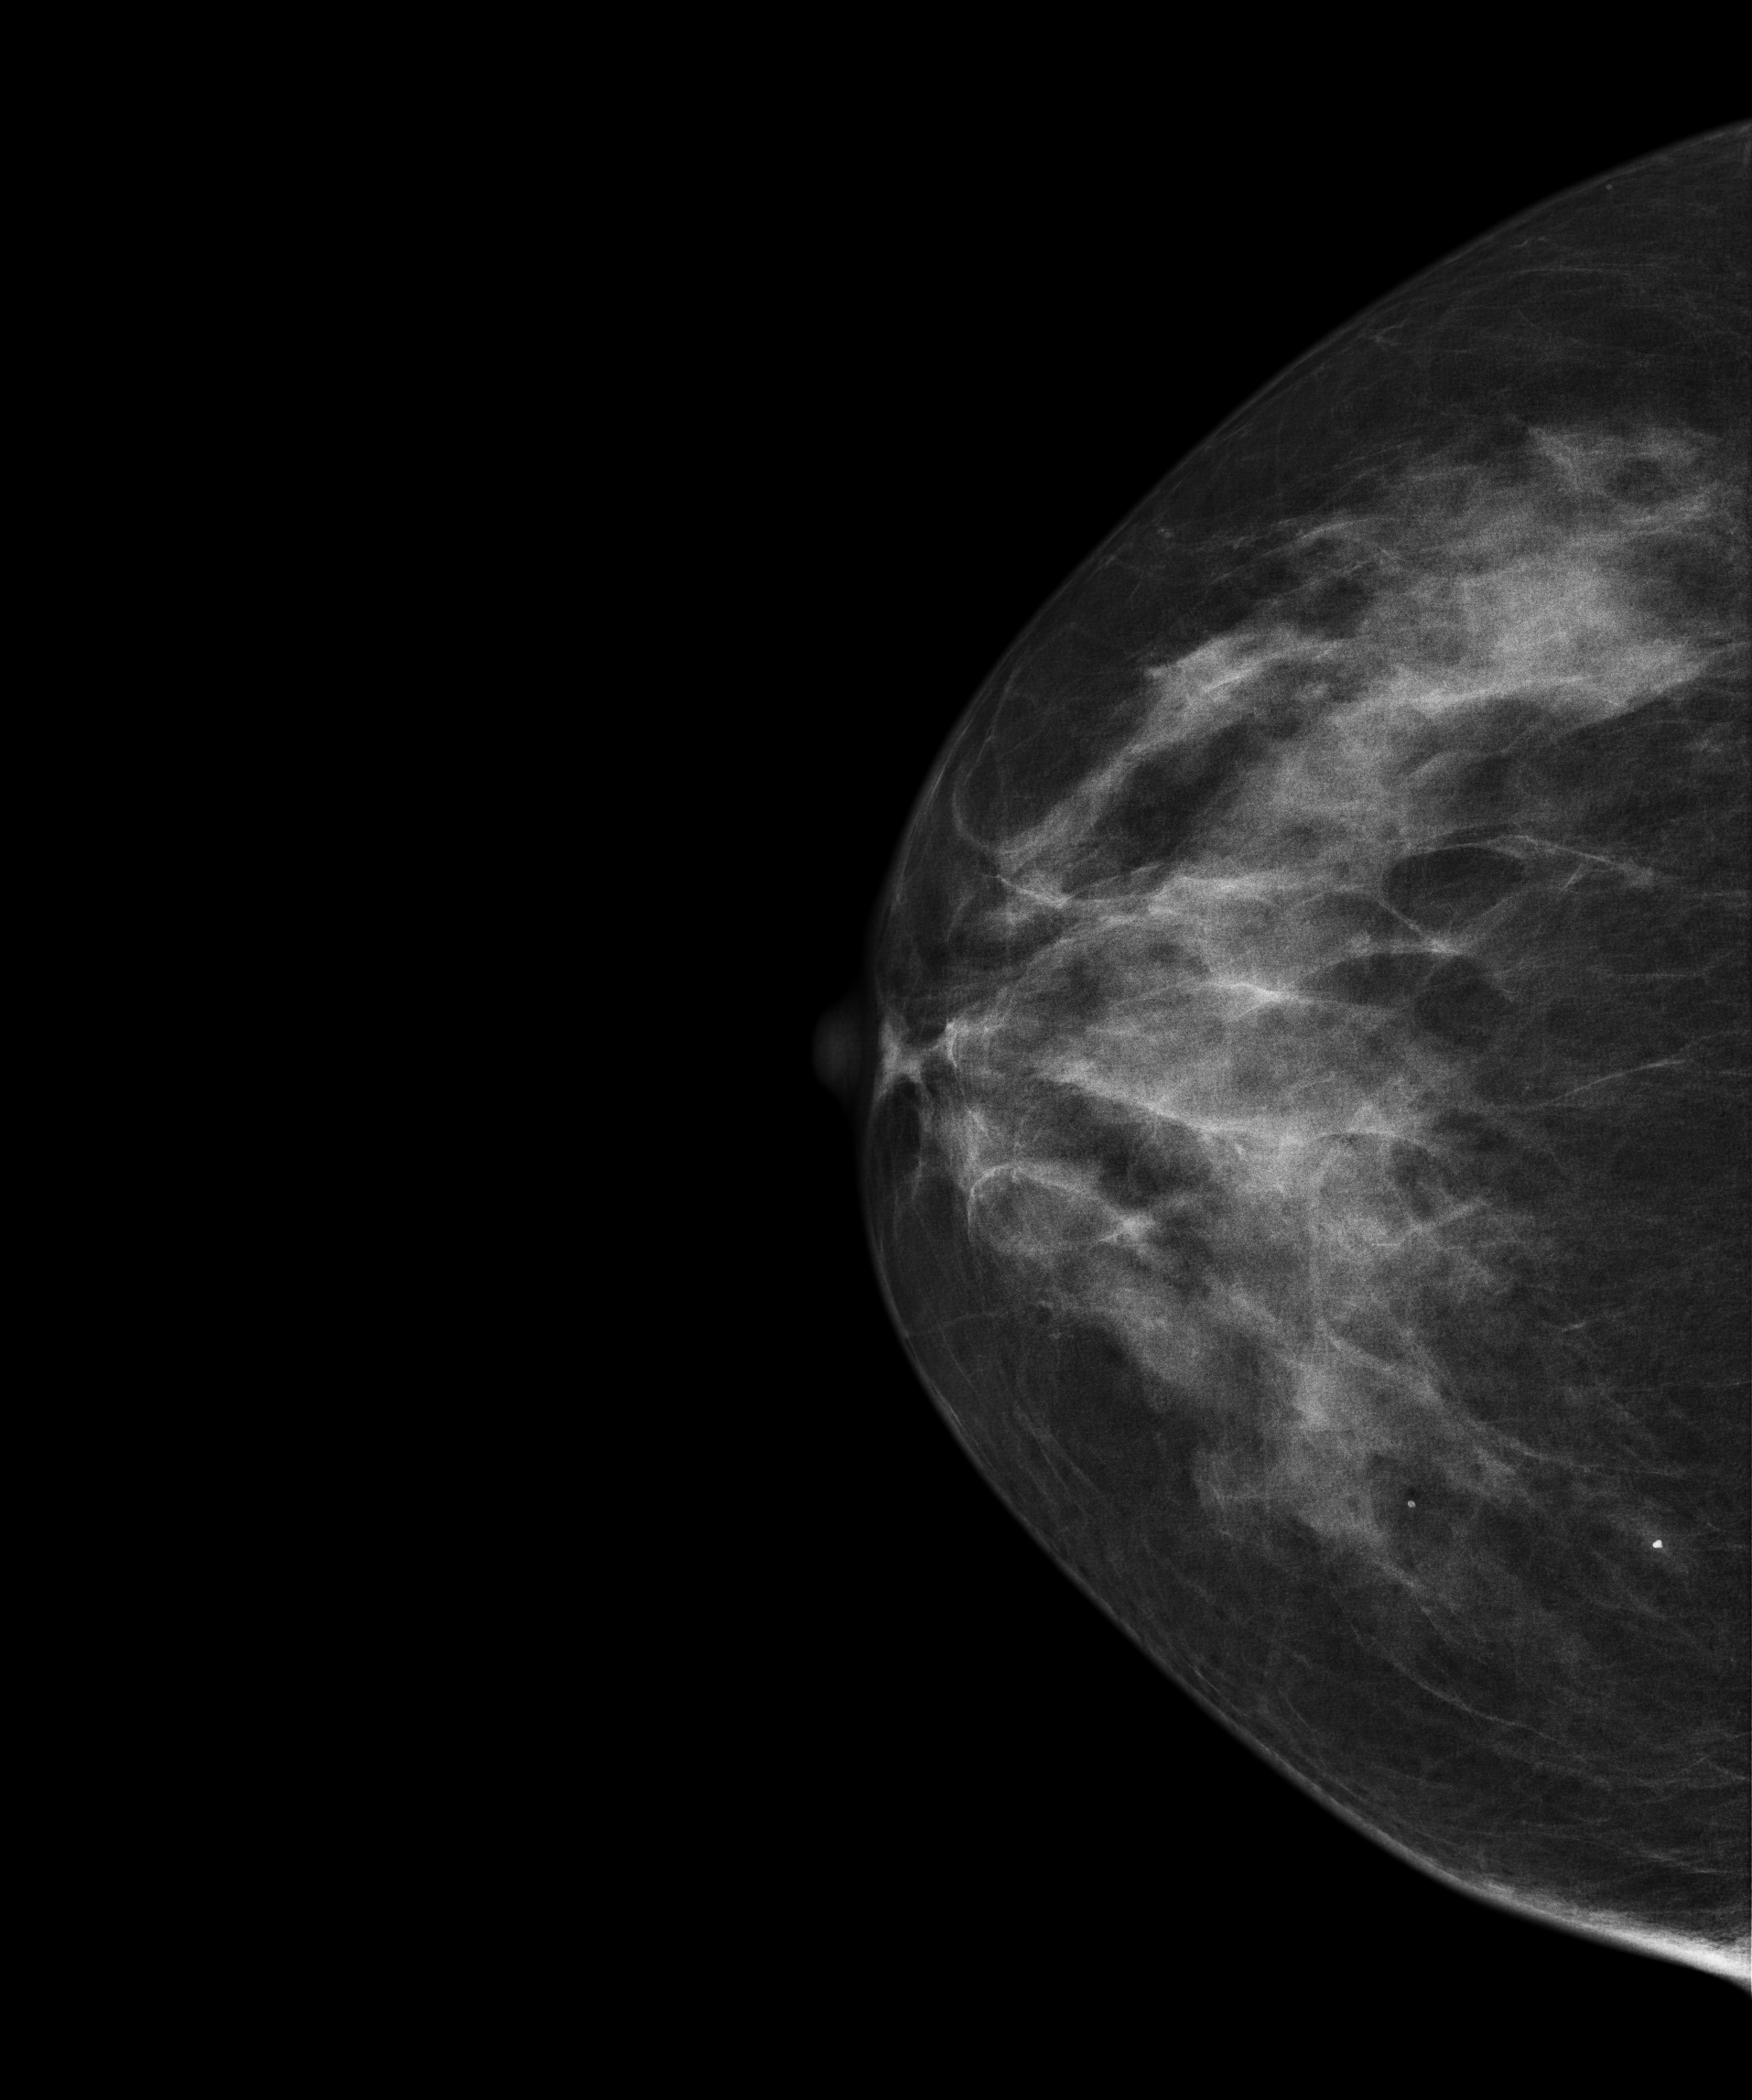
Mammogram — right cranio-caudal. 61-year-old patient.
Contralateral breast — no documented abnormality on this side.